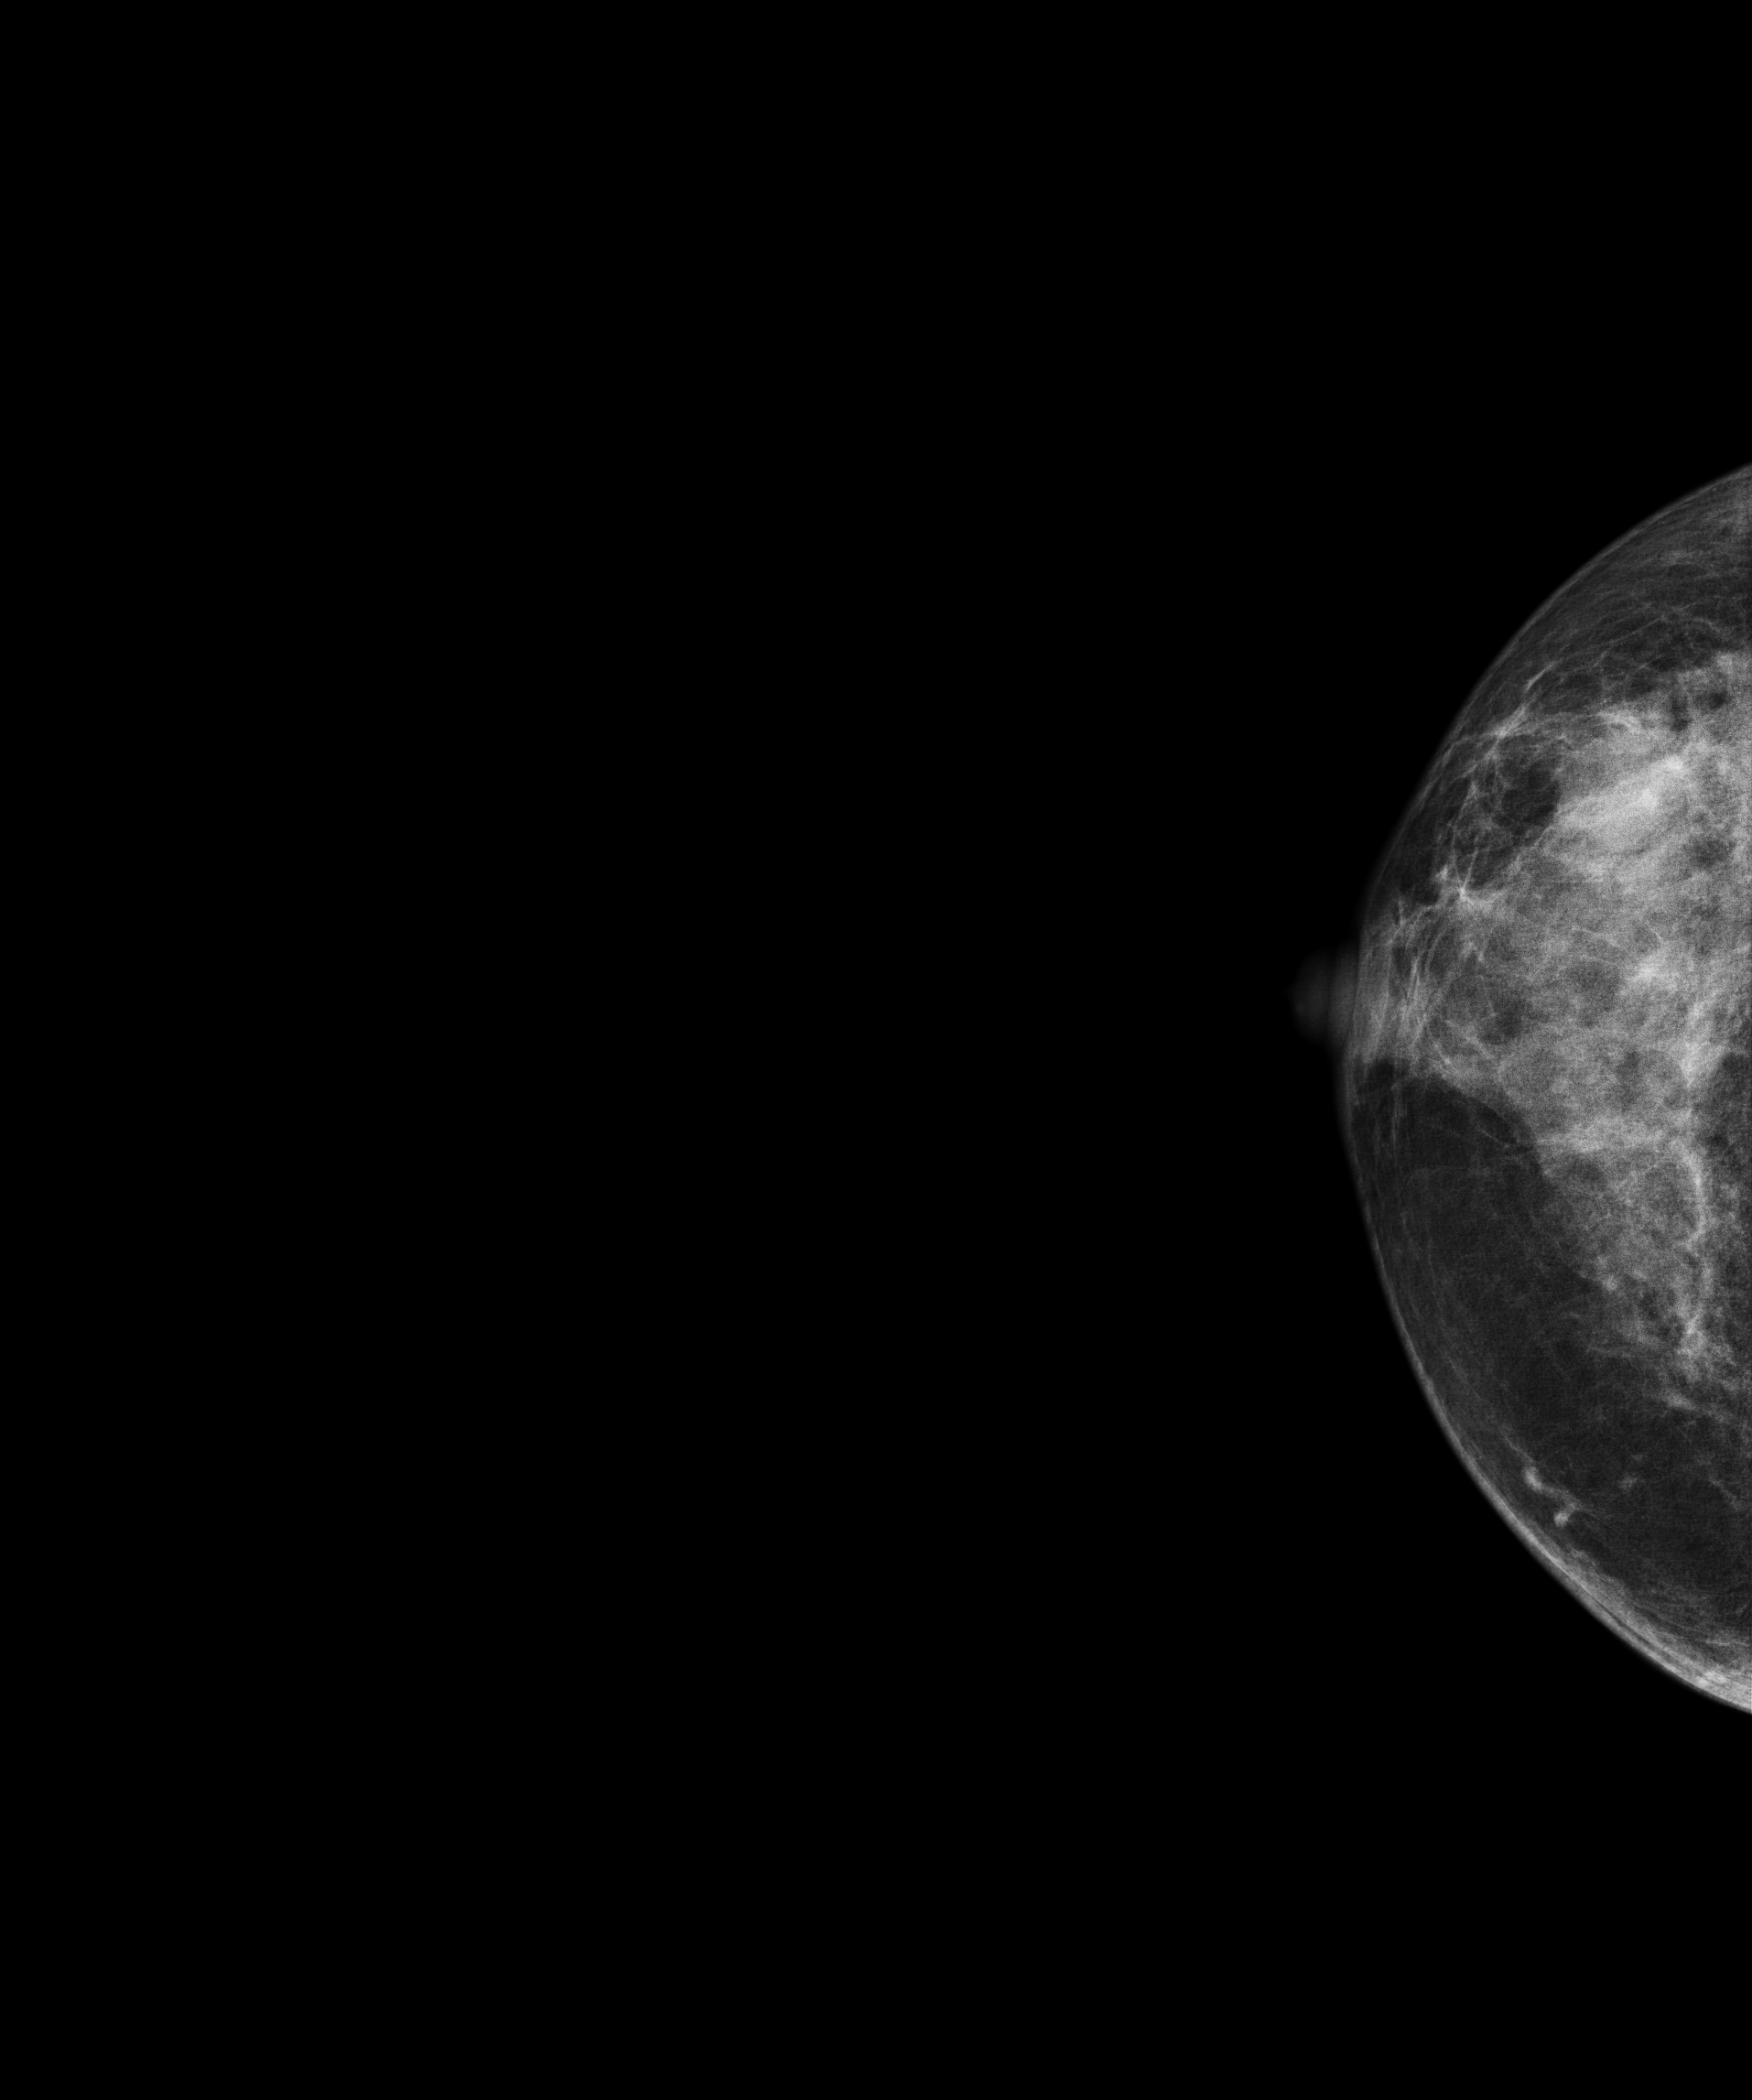
Digital mammography. Right breast, cranio-caudal projection. Patient age 57.
This breast has a mass, biopsy-proven malignant. Molecular subtype: luminal B.